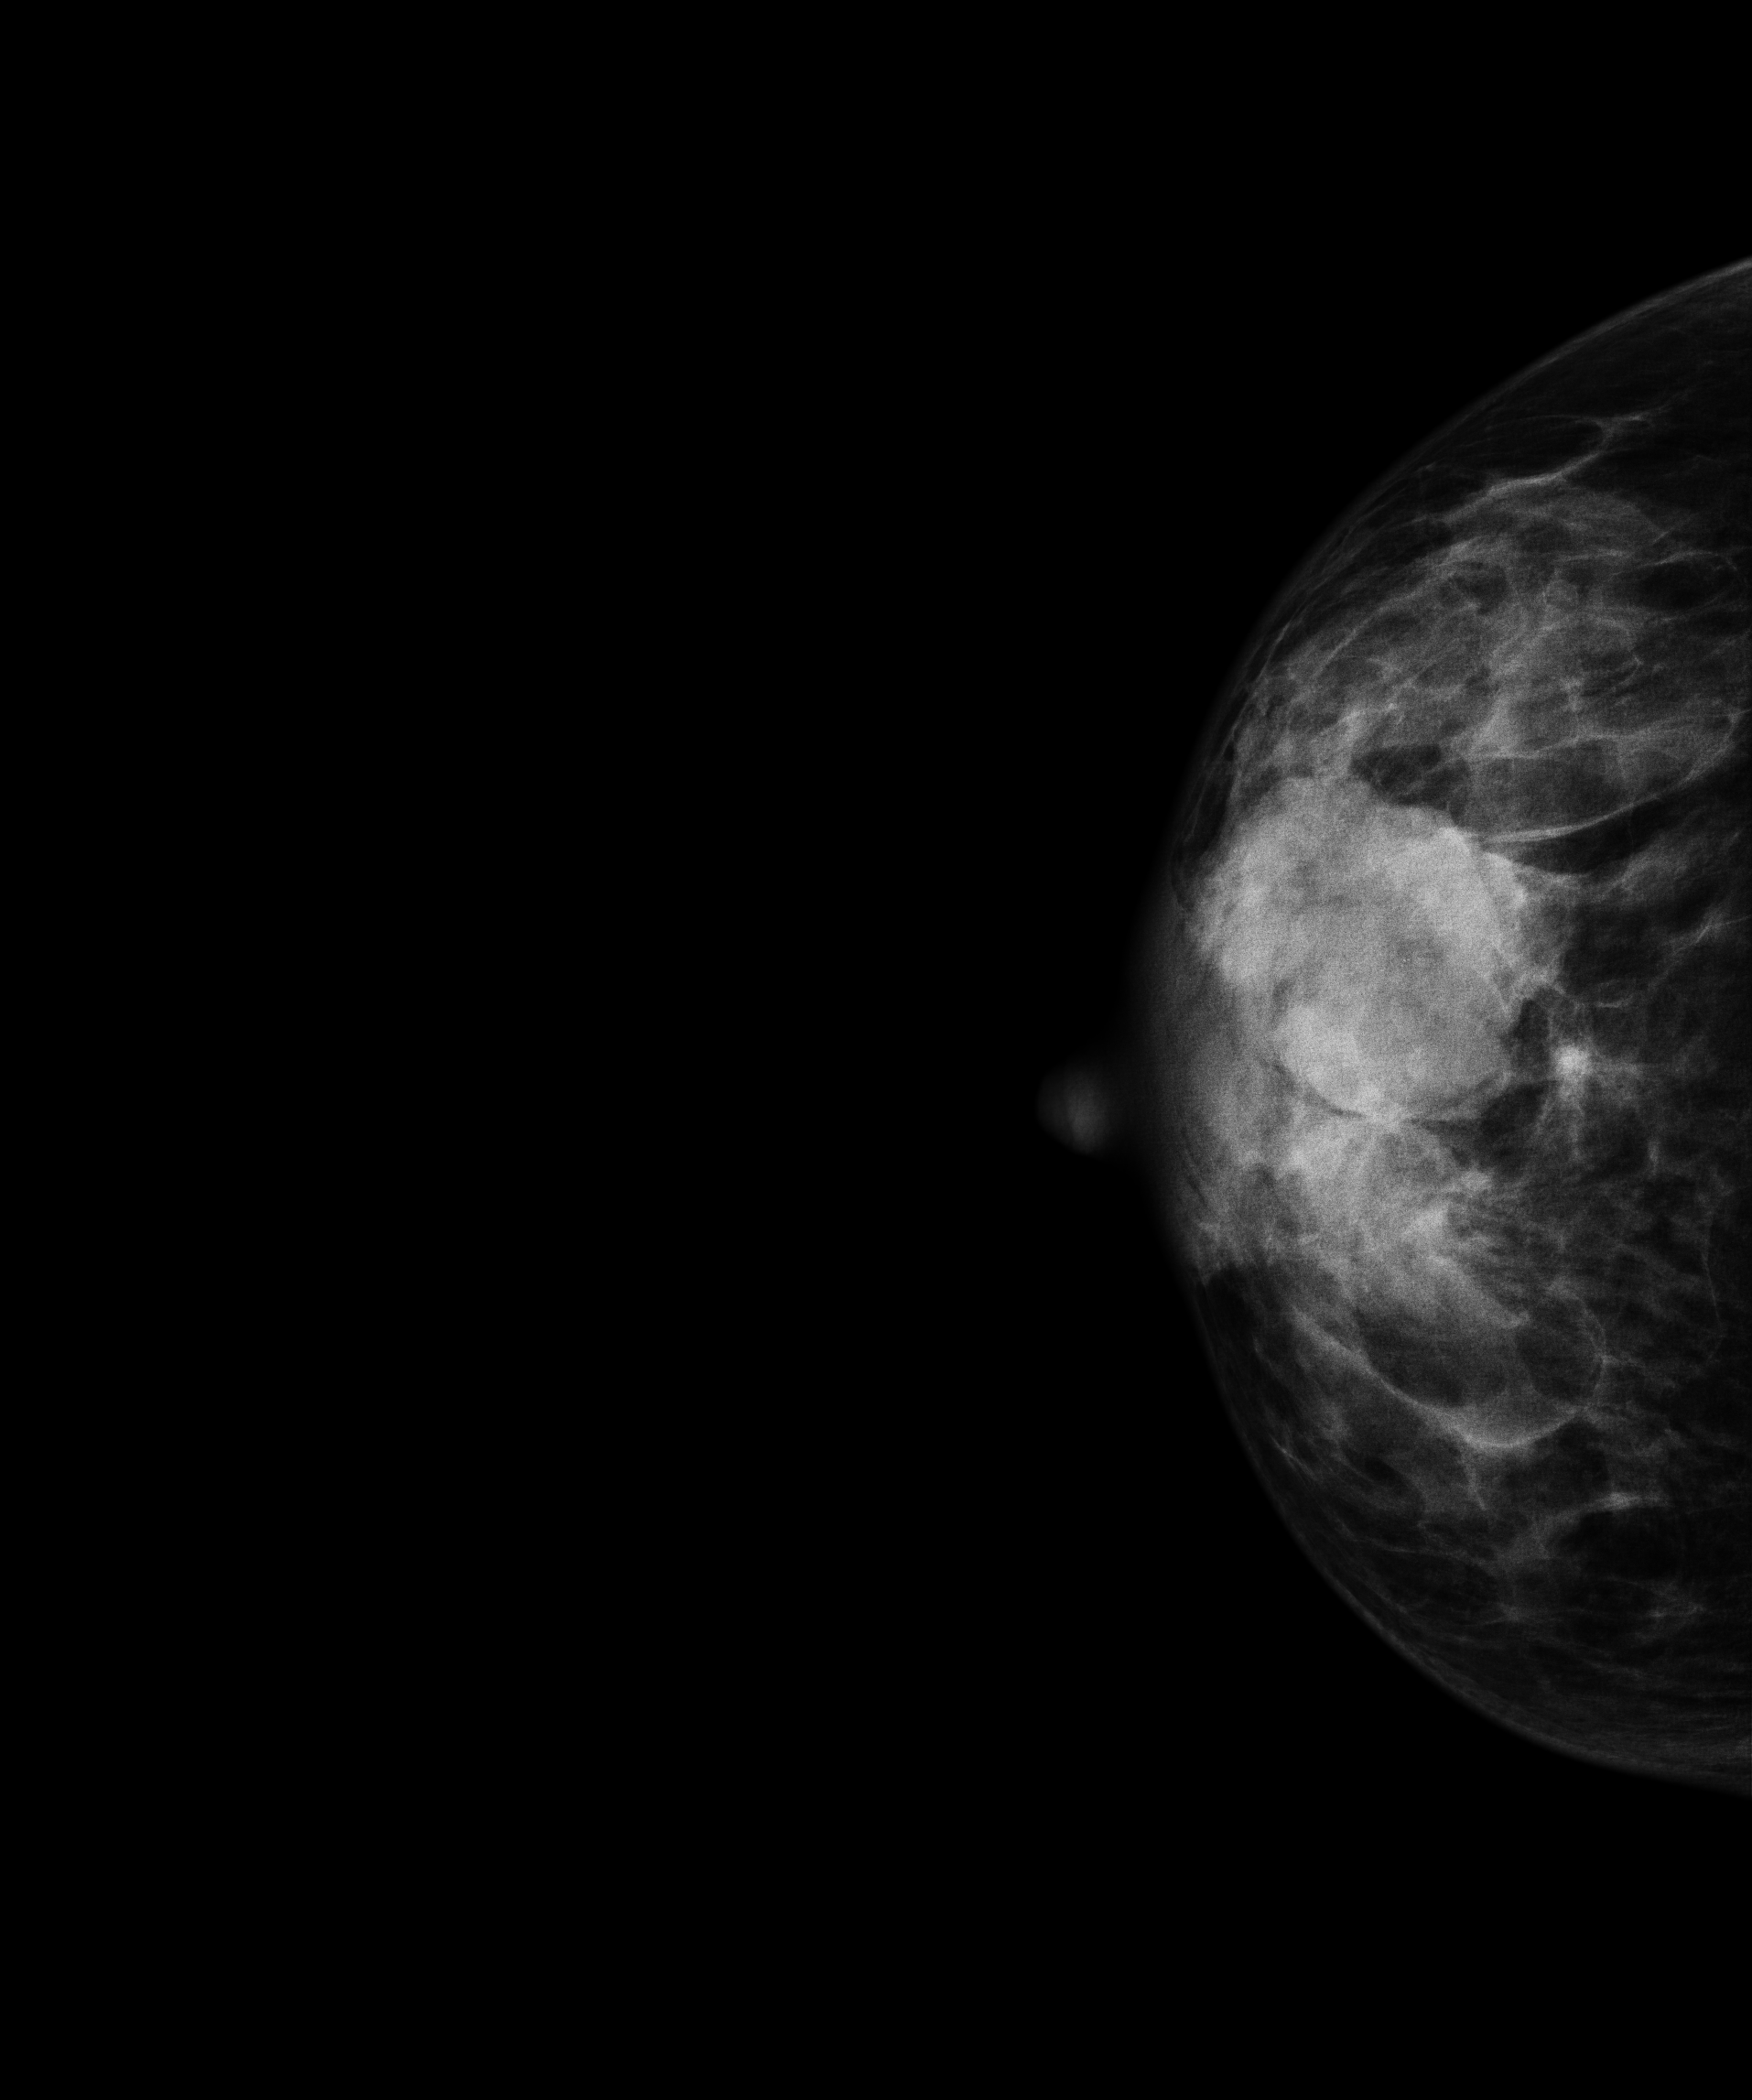
Right-breast mammogram, cranio-caudal. 49 y/o patient.
This breast has a mass, histologically confirmed malignant. Molecular subtype: triple-negative.